Right-breast mammogram, cranio-caudal. 47 y/o patient.
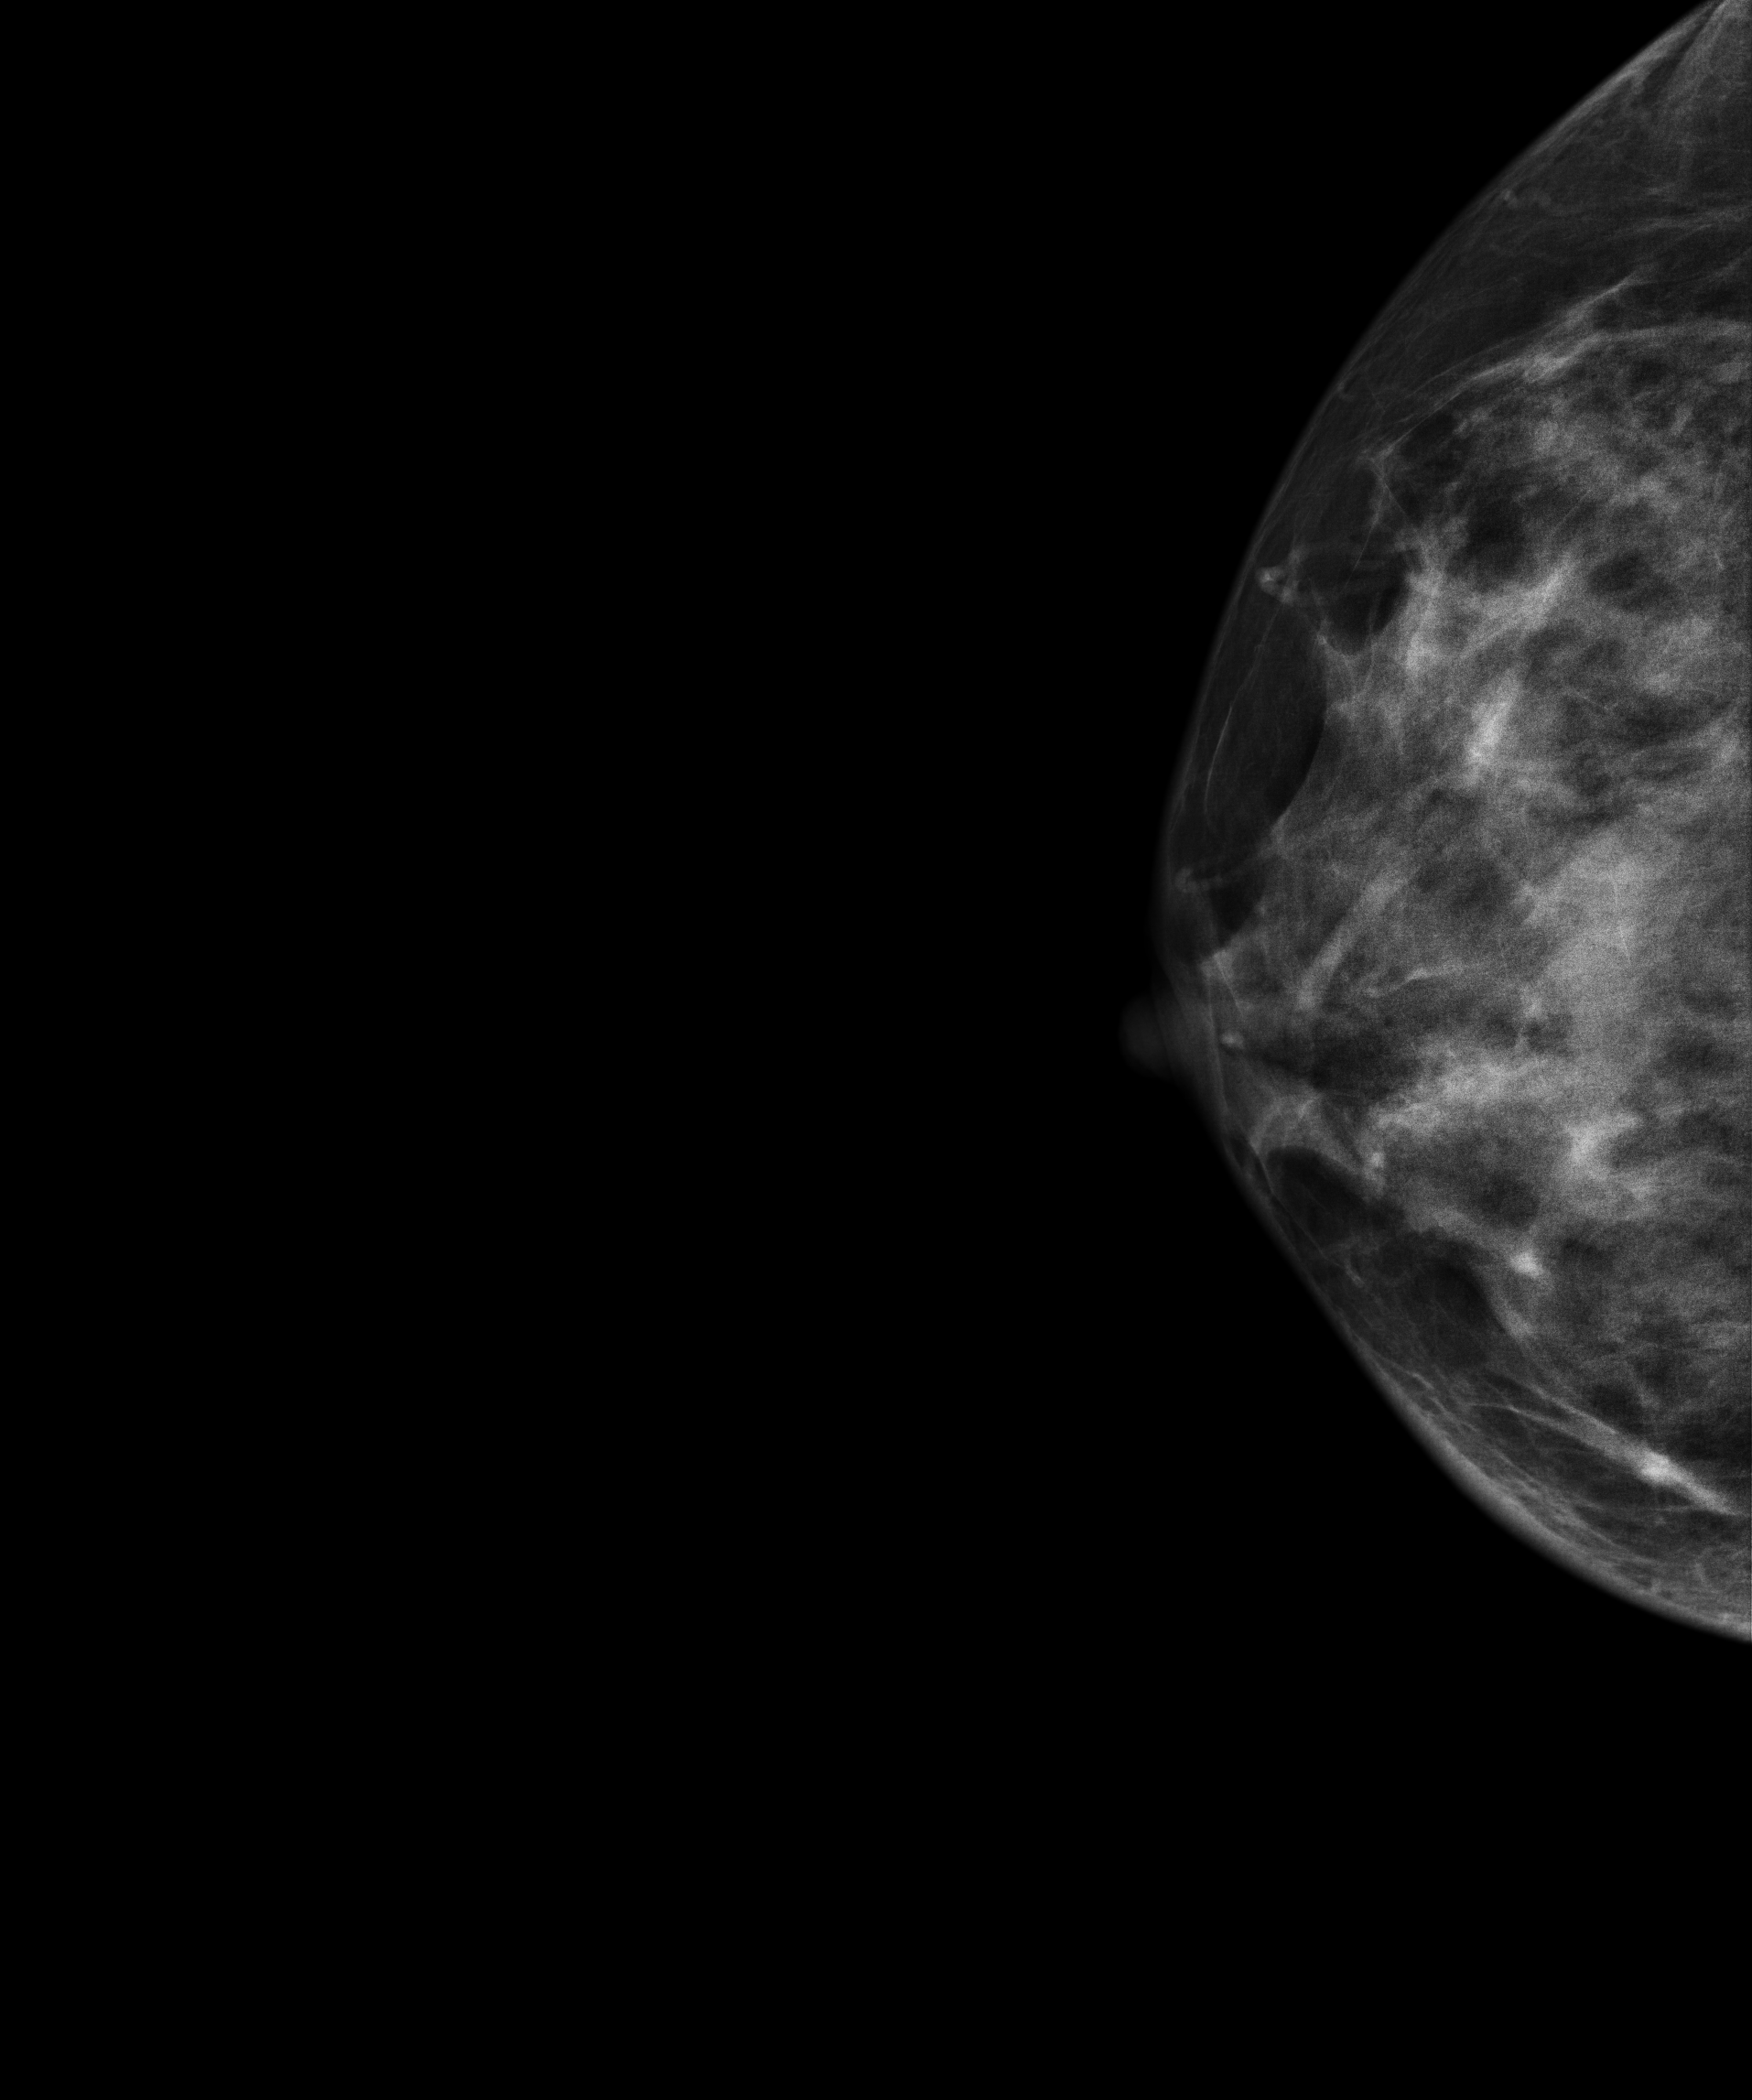
This breast has a mass, pathology-confirmed malignant.